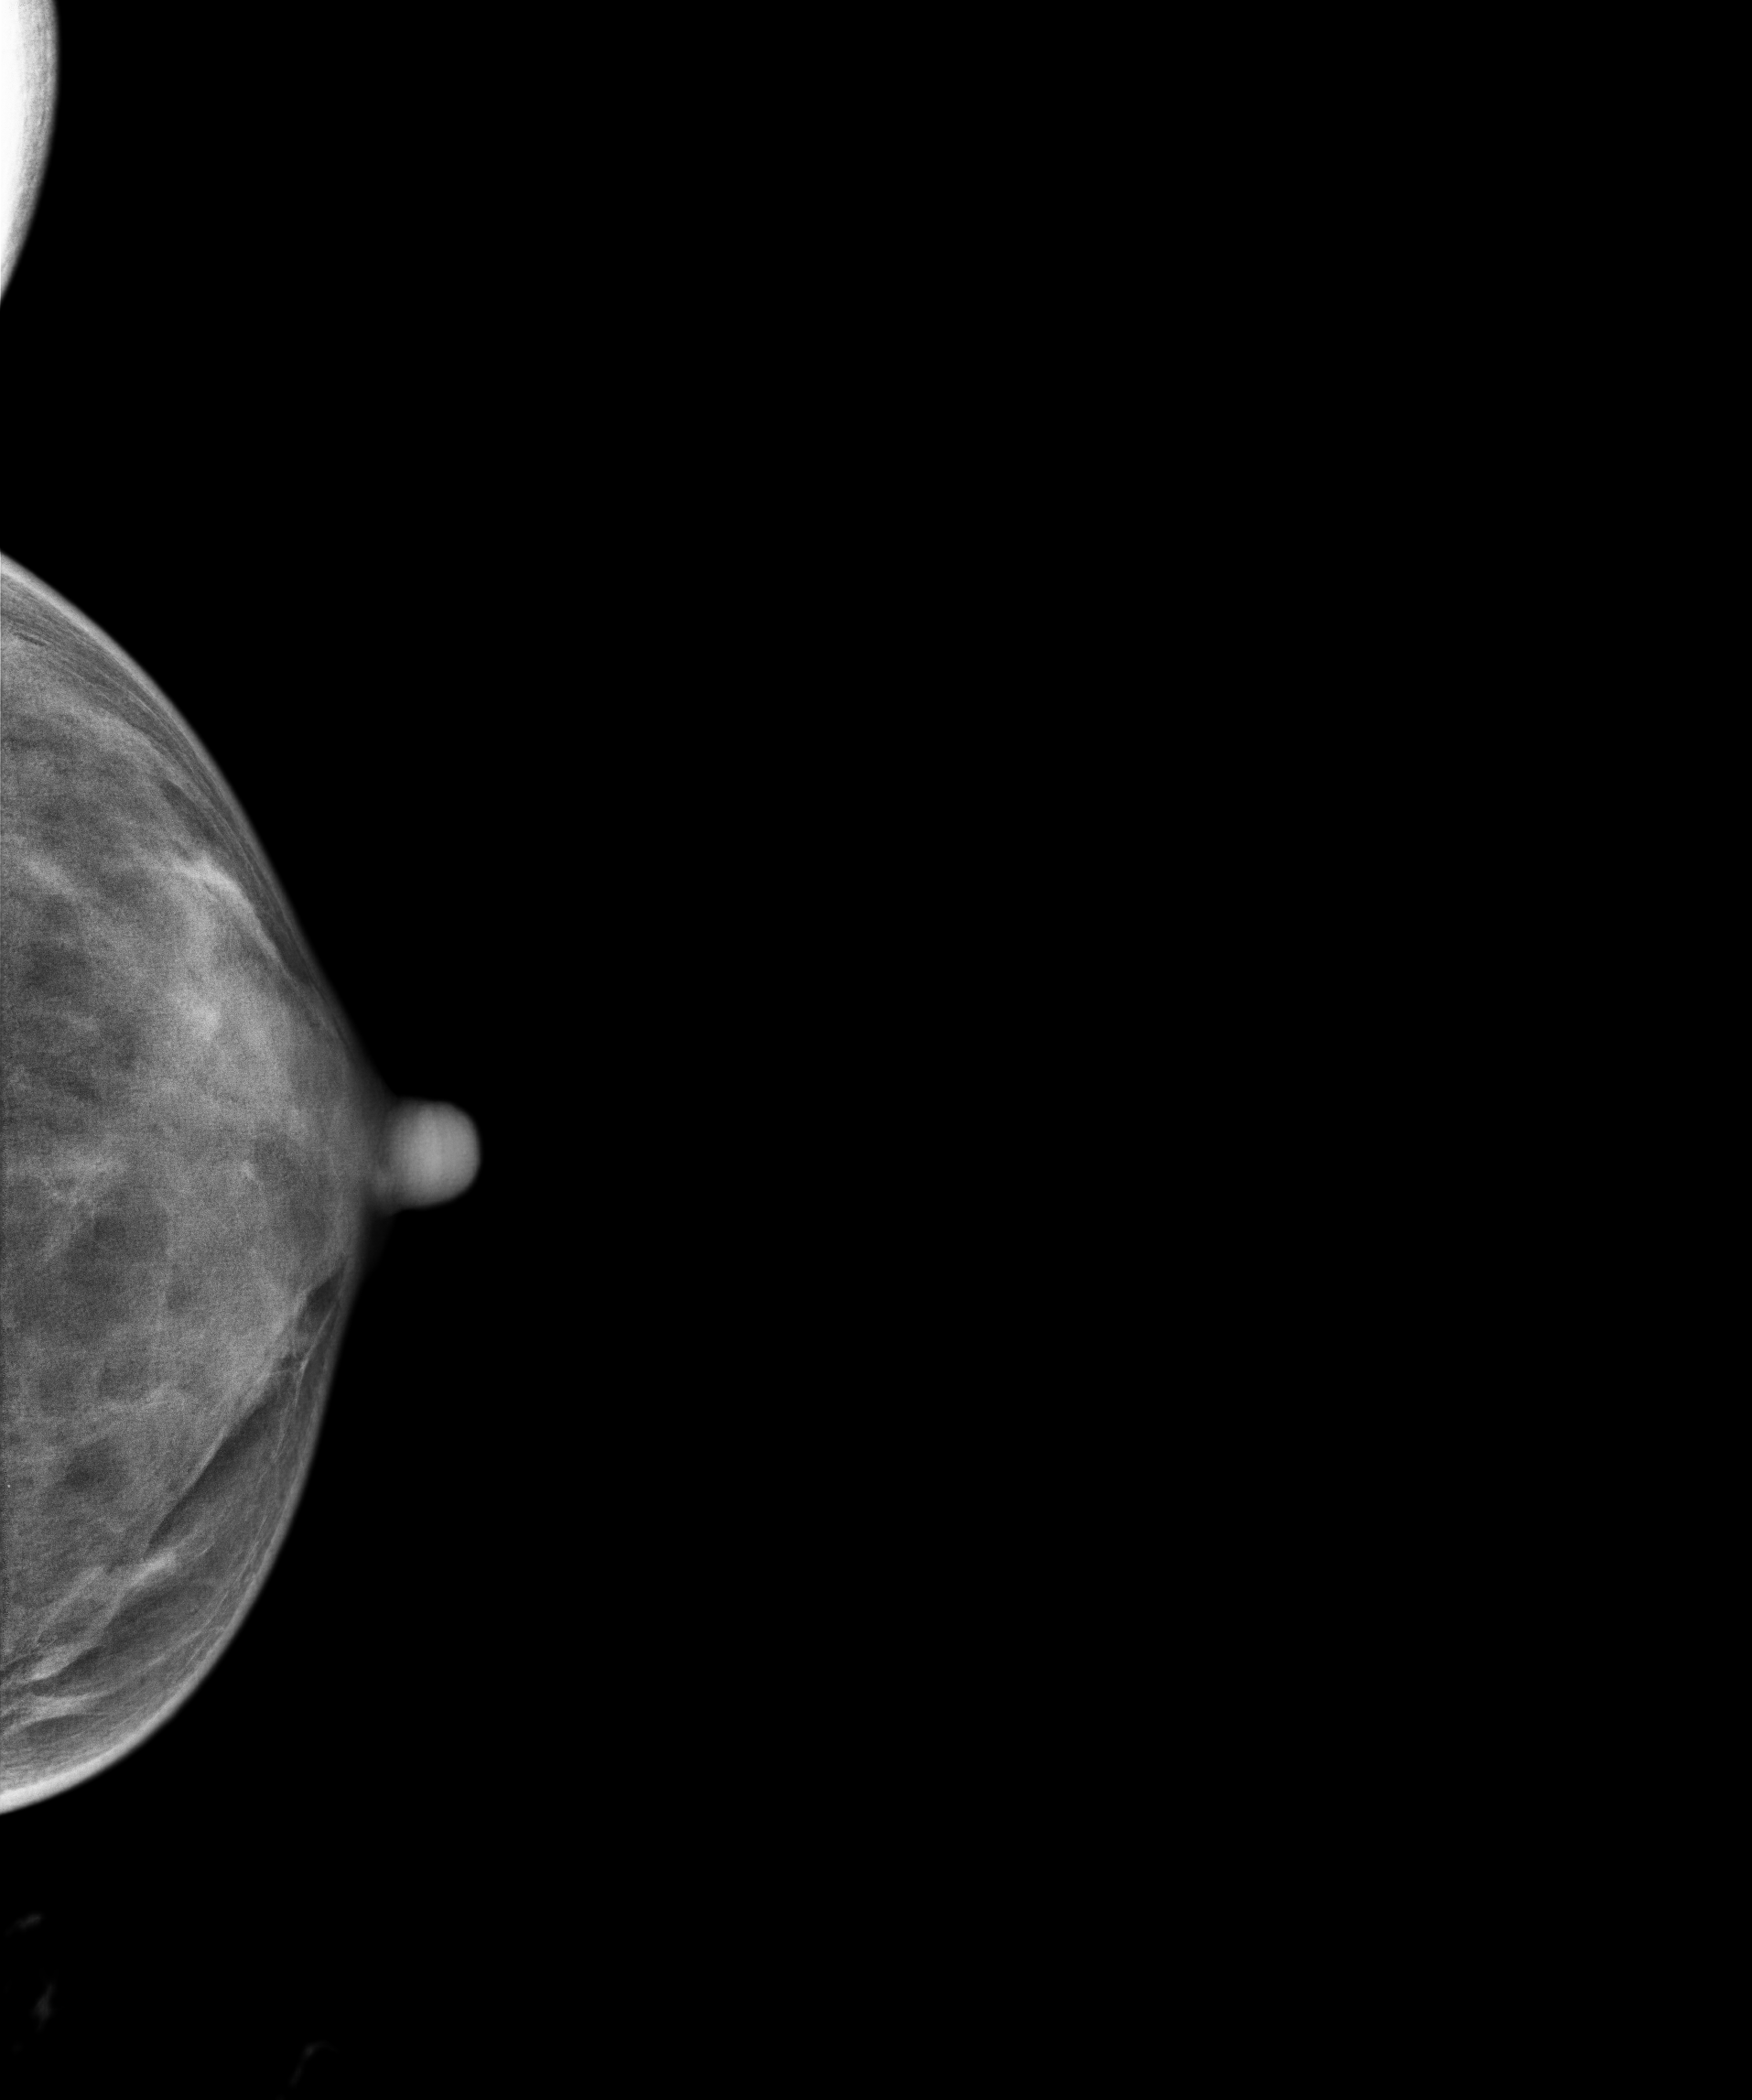
Digital mammography. Left breast, cranio-caudal projection. 33 y/o patient.
Contralateral breast — no documented abnormality on this side.